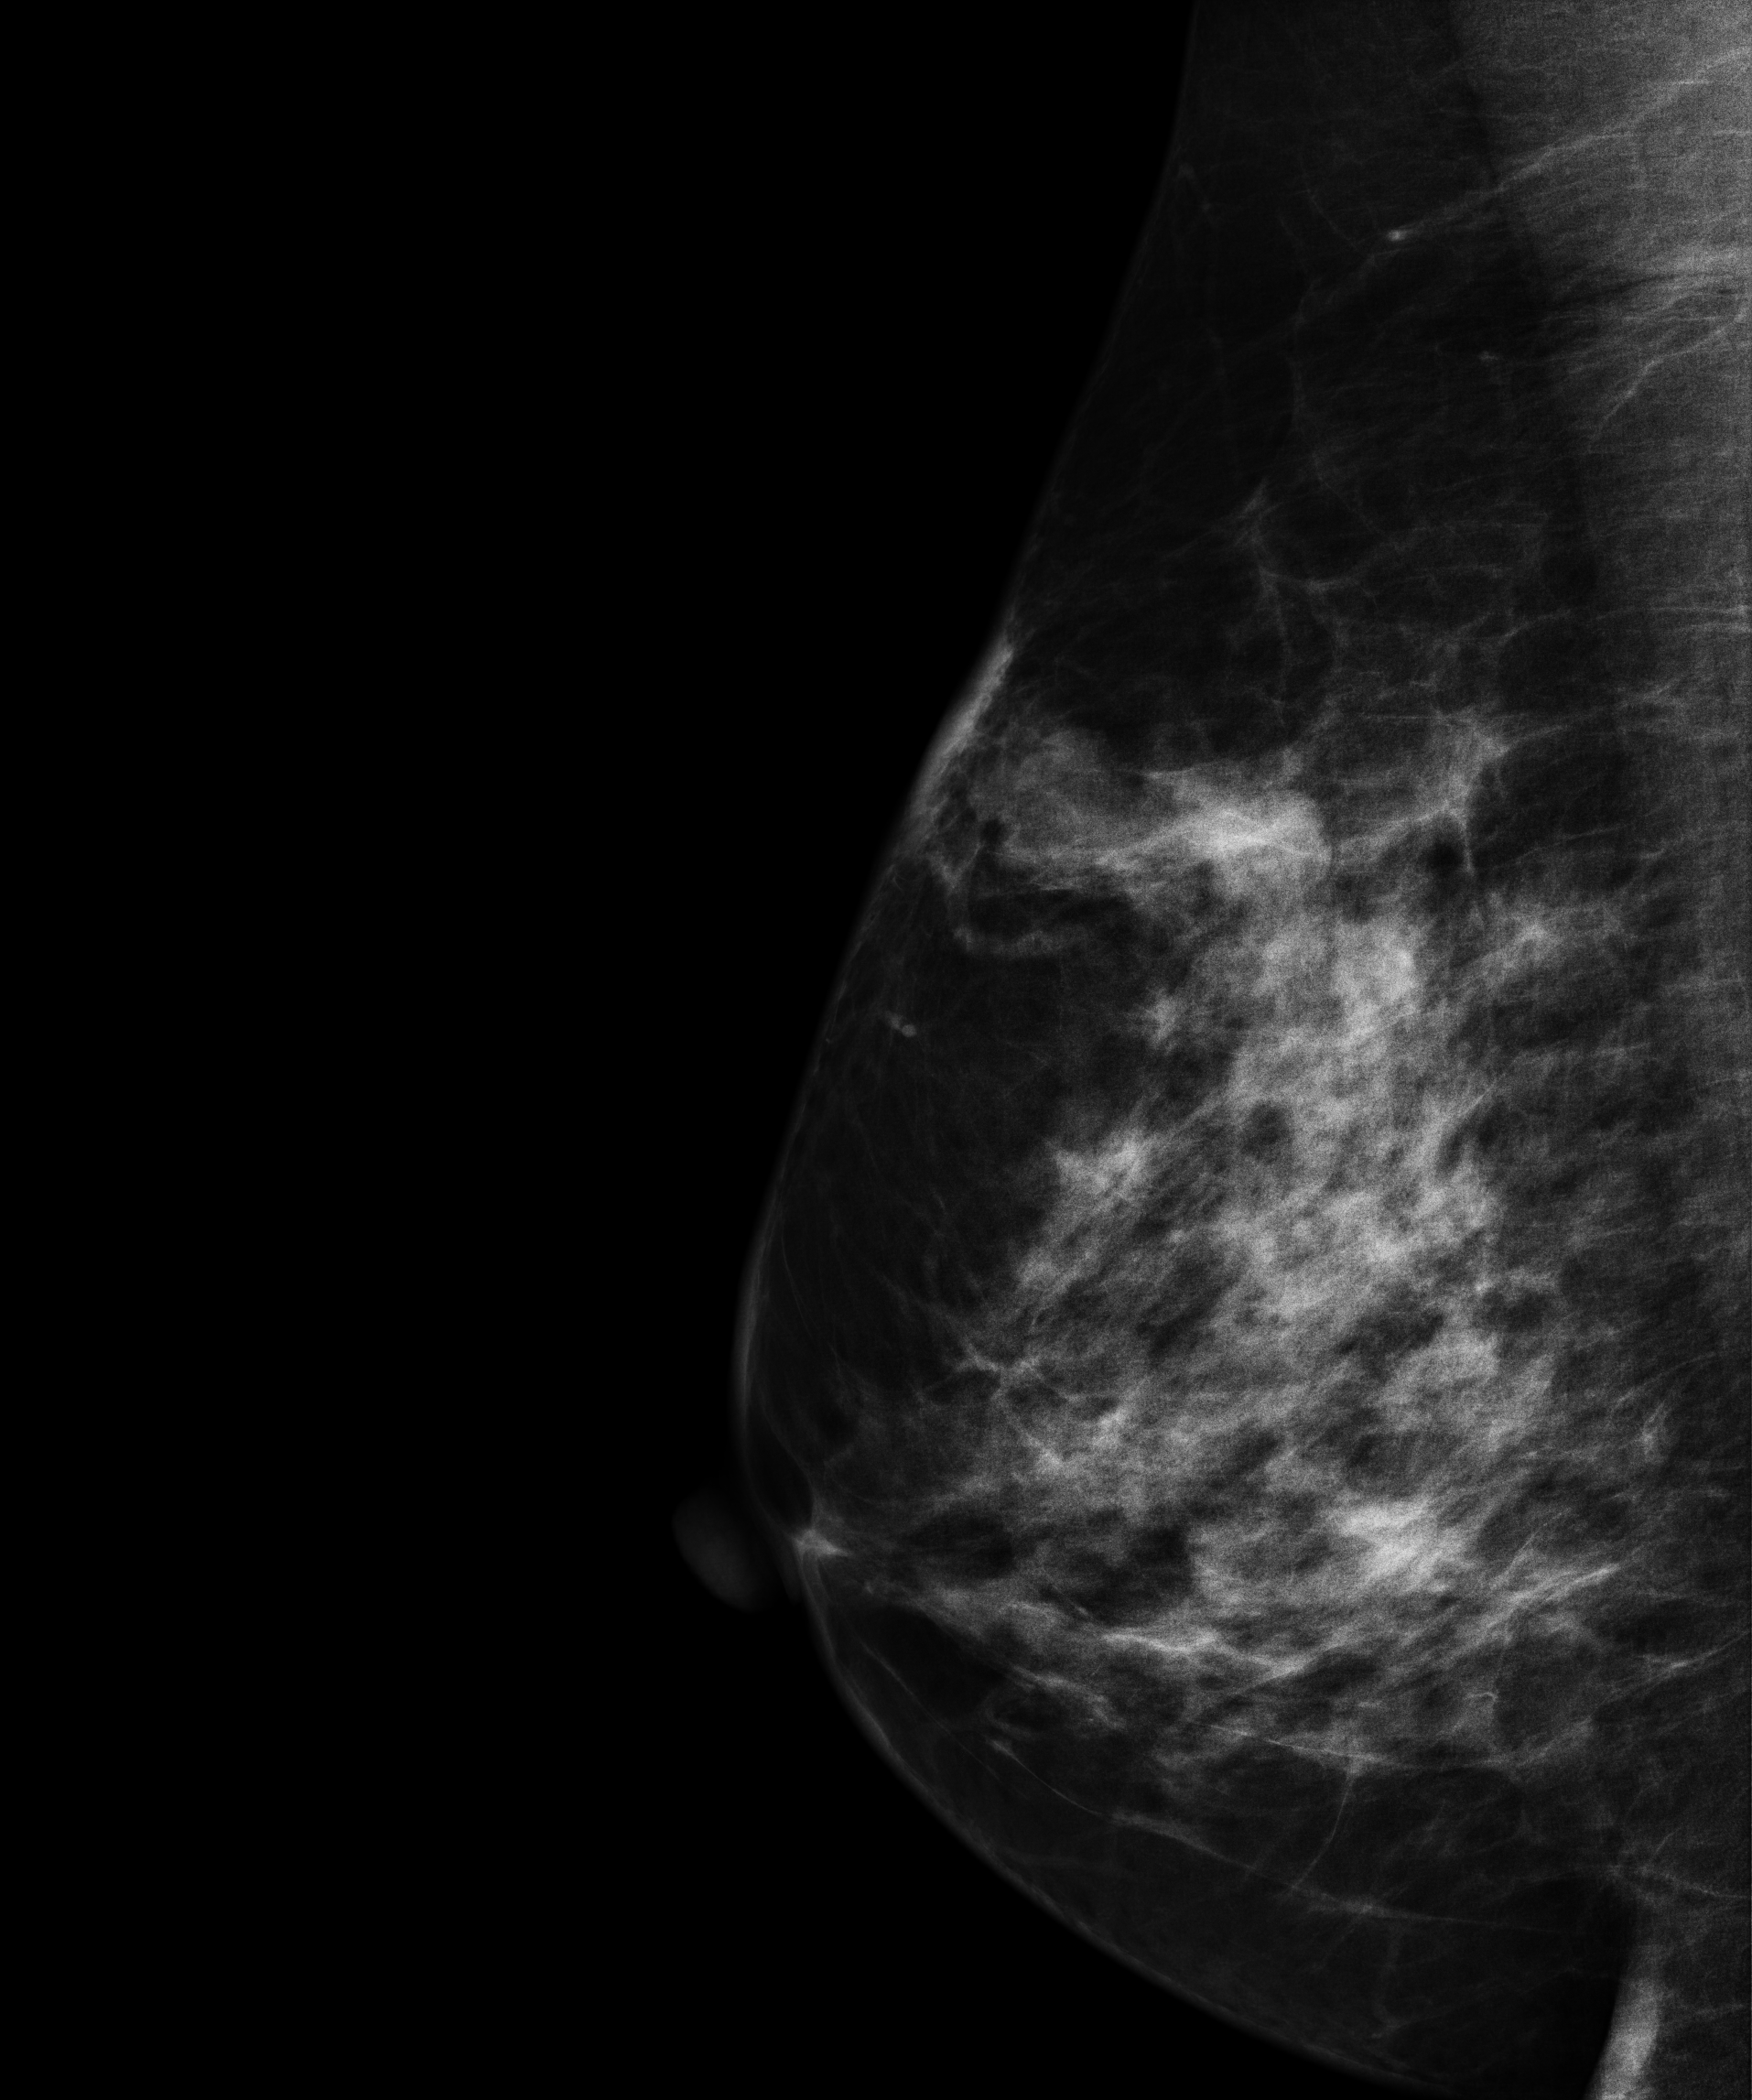
Mammogram, right breast, medio-lateral oblique view. 49-year-old patient.
This breast has a mass, pathology-confirmed malignant. Molecular subtype: triple-negative.